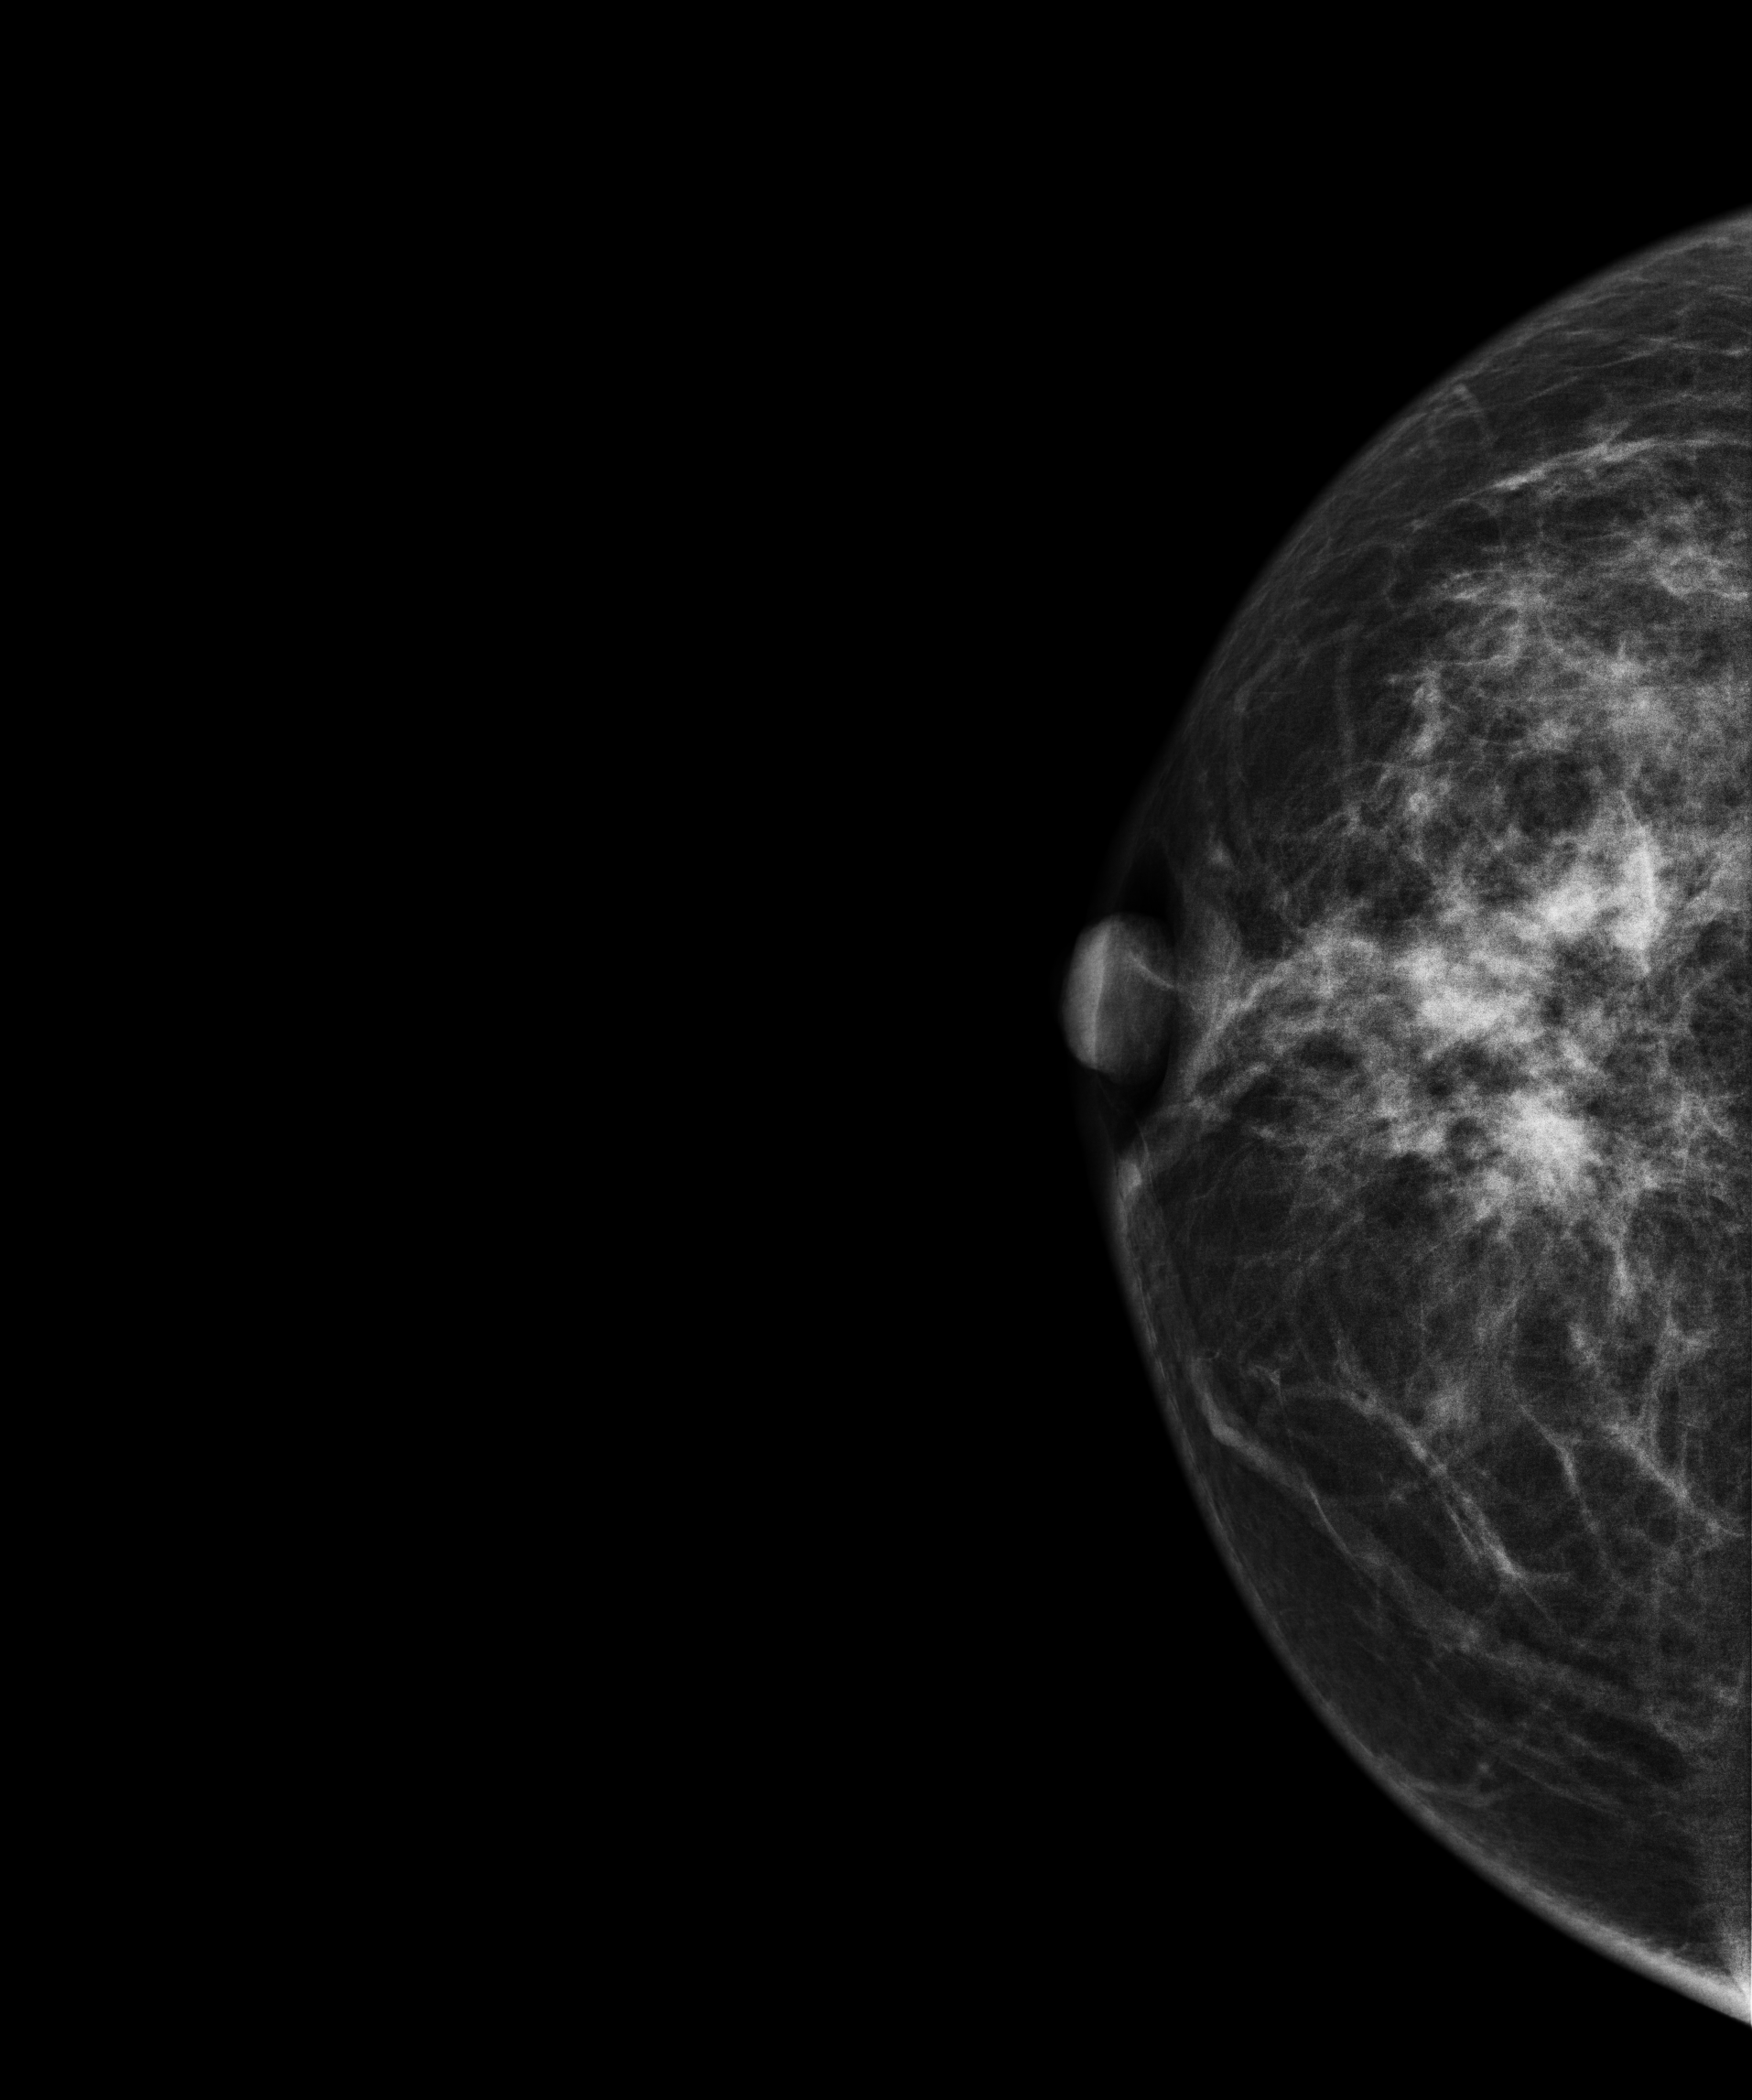
CC mammogram of the right breast. 47 y/o patient.
This breast has a mass, pathology-confirmed malignant. Molecular subtype: HER2-enriched.